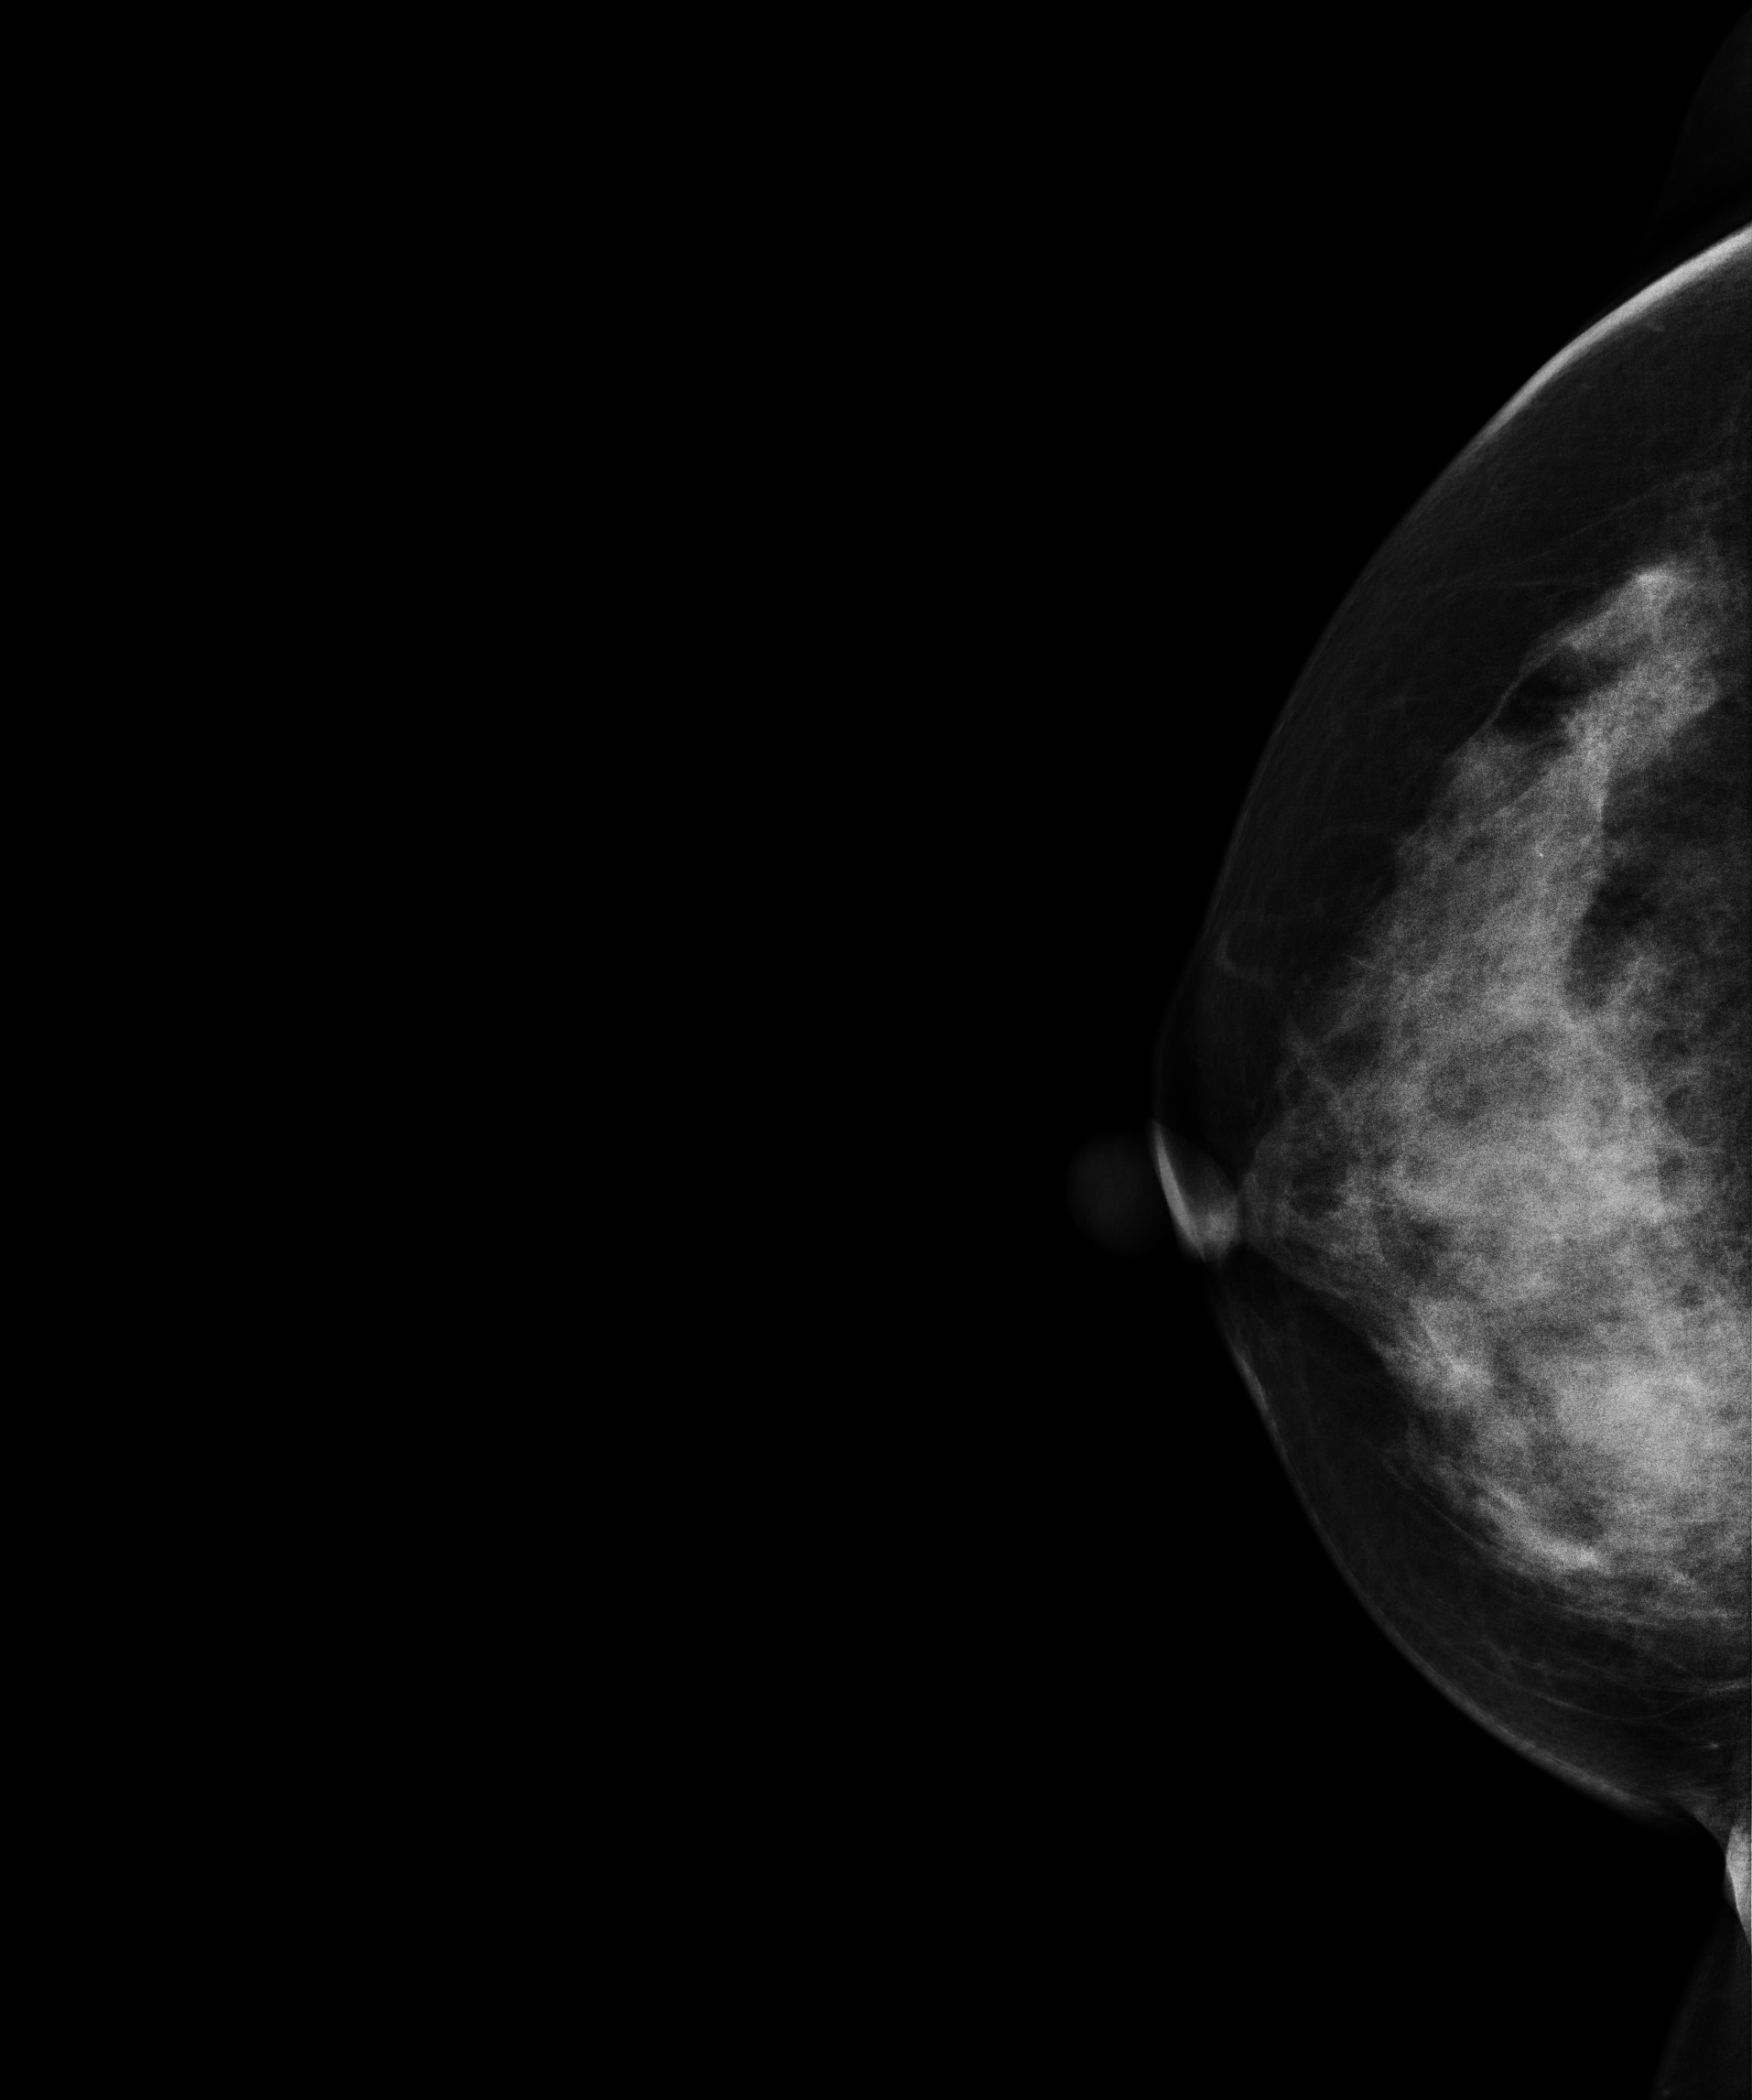
Mammogram, right breast, cranio-caudal view. 39-year-old patient.
This breast has a mass, histologically confirmed malignant. Molecular subtype: luminal B.